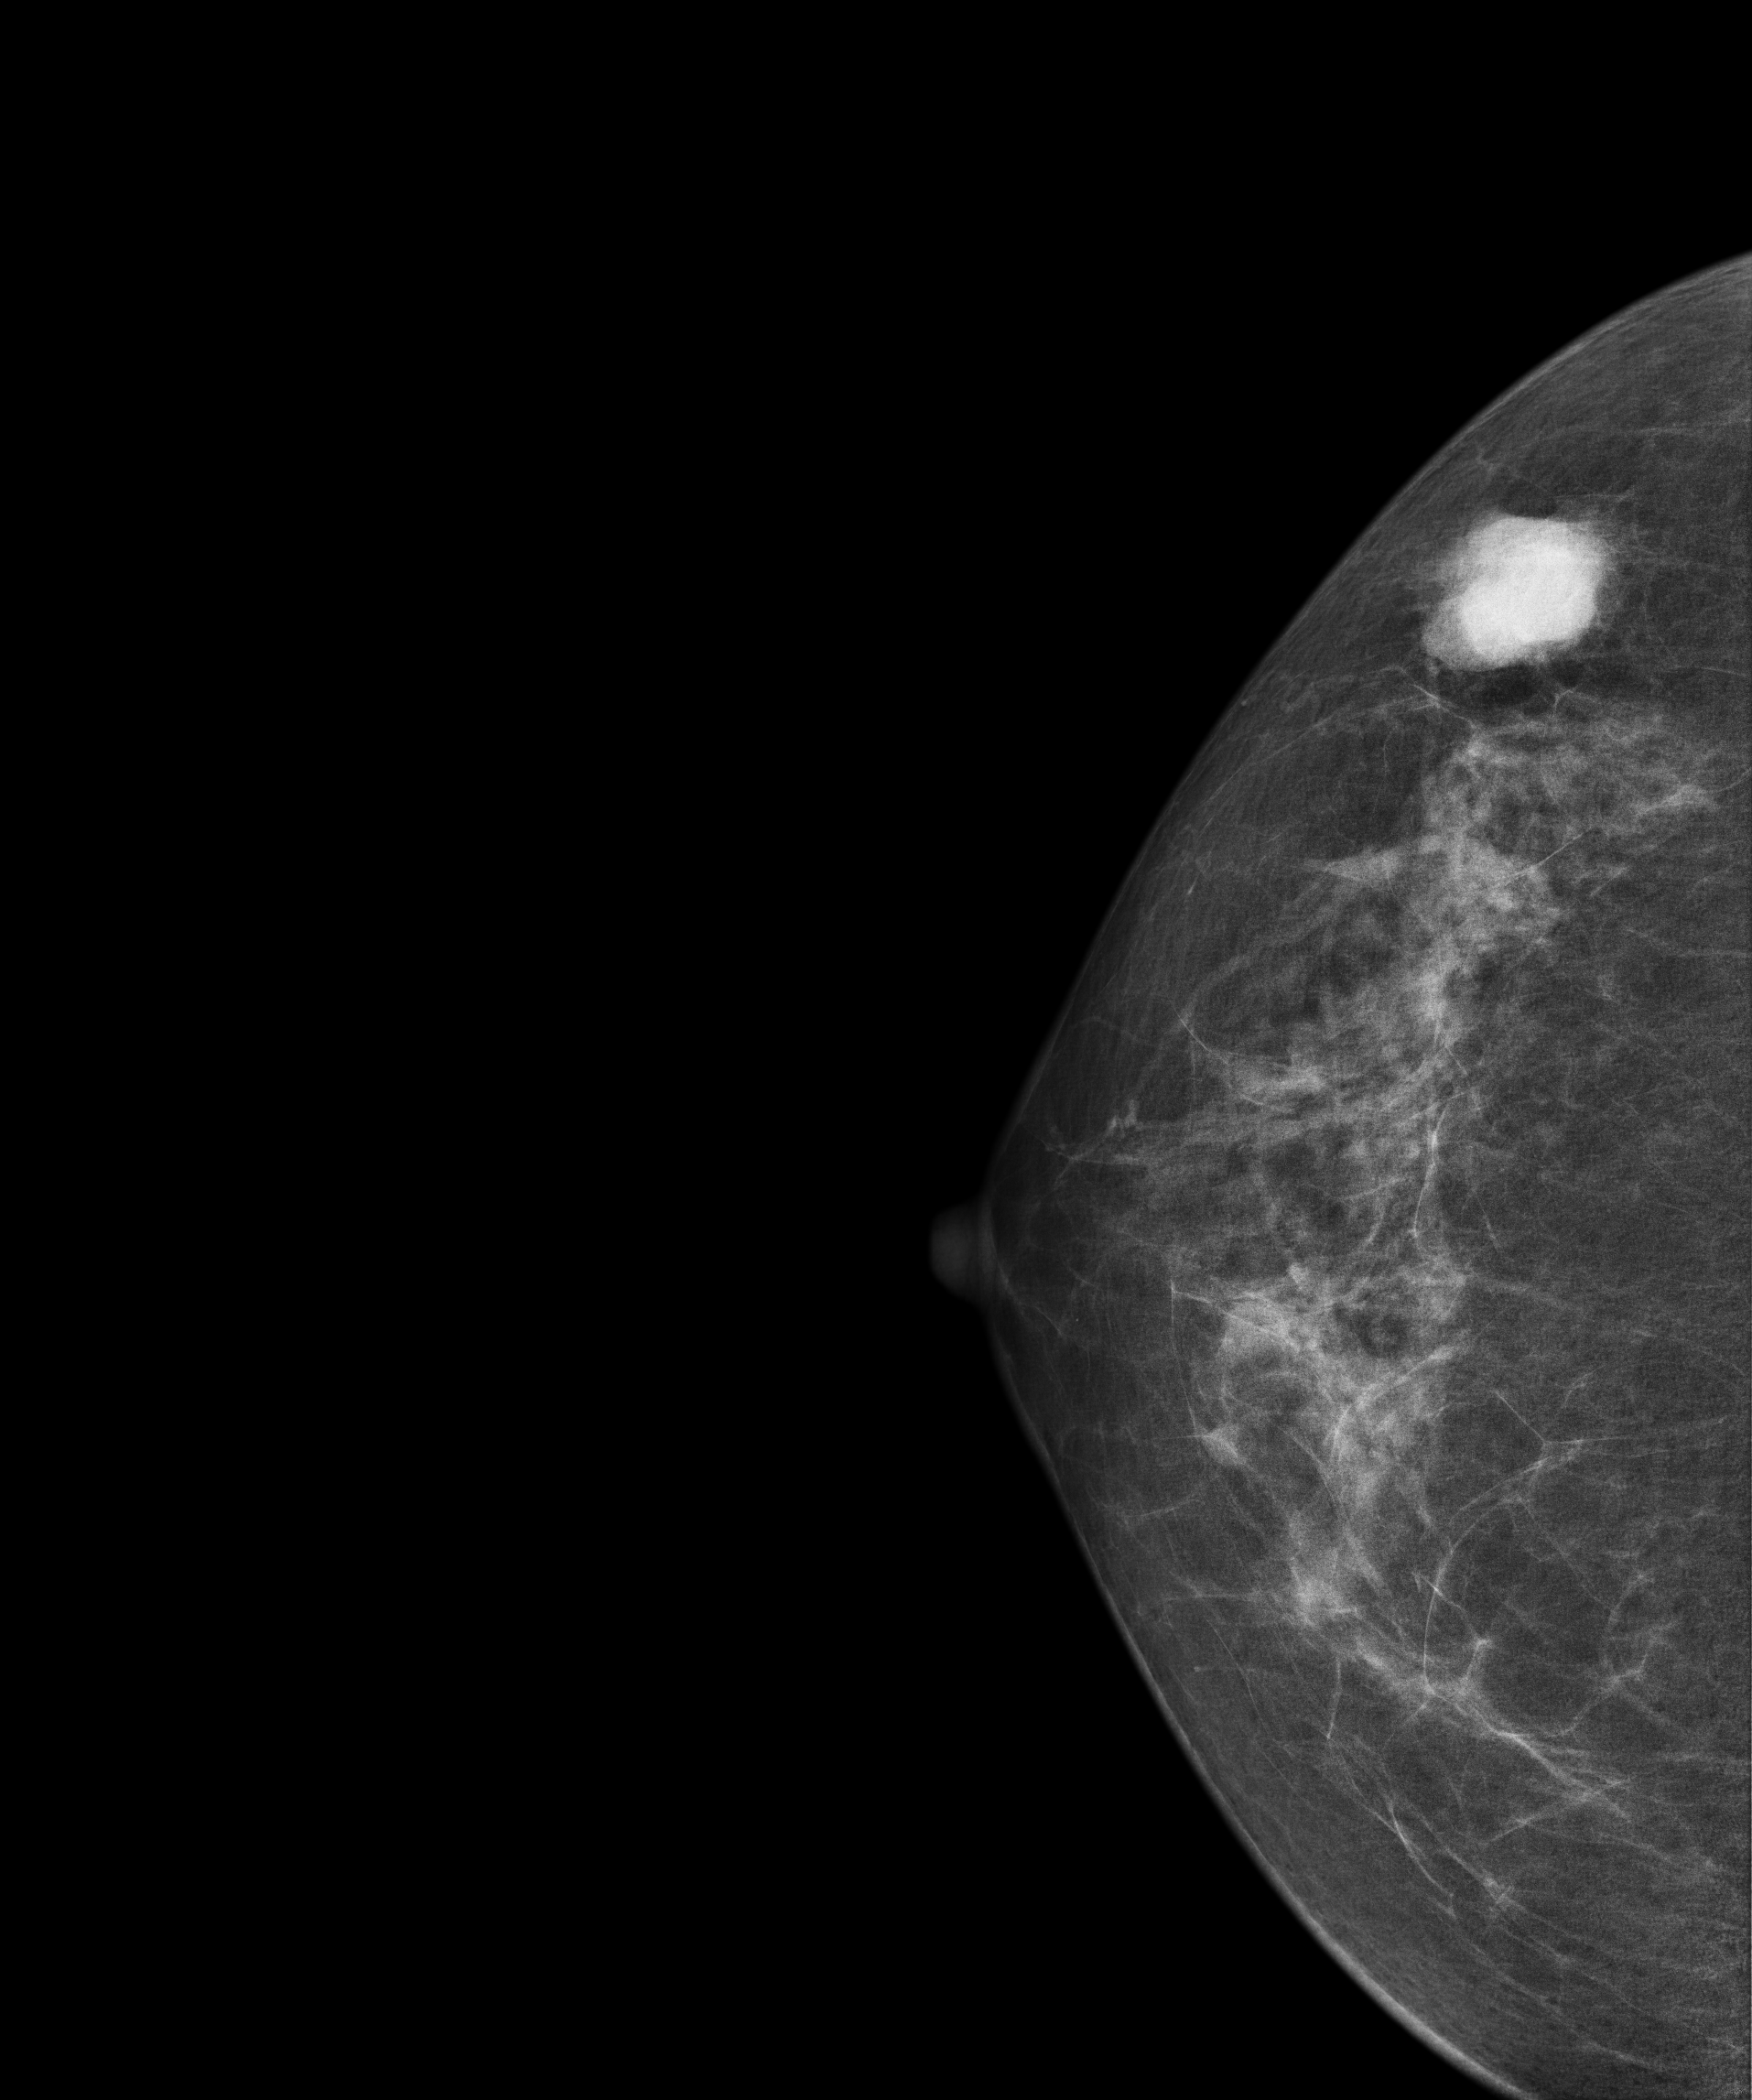
Digital mammography. Right breast, cranio-caudal projection. Patient age 58.
This breast has a mass, histologically confirmed malignant.